Right-breast mammogram, MLO. Patient age 46.
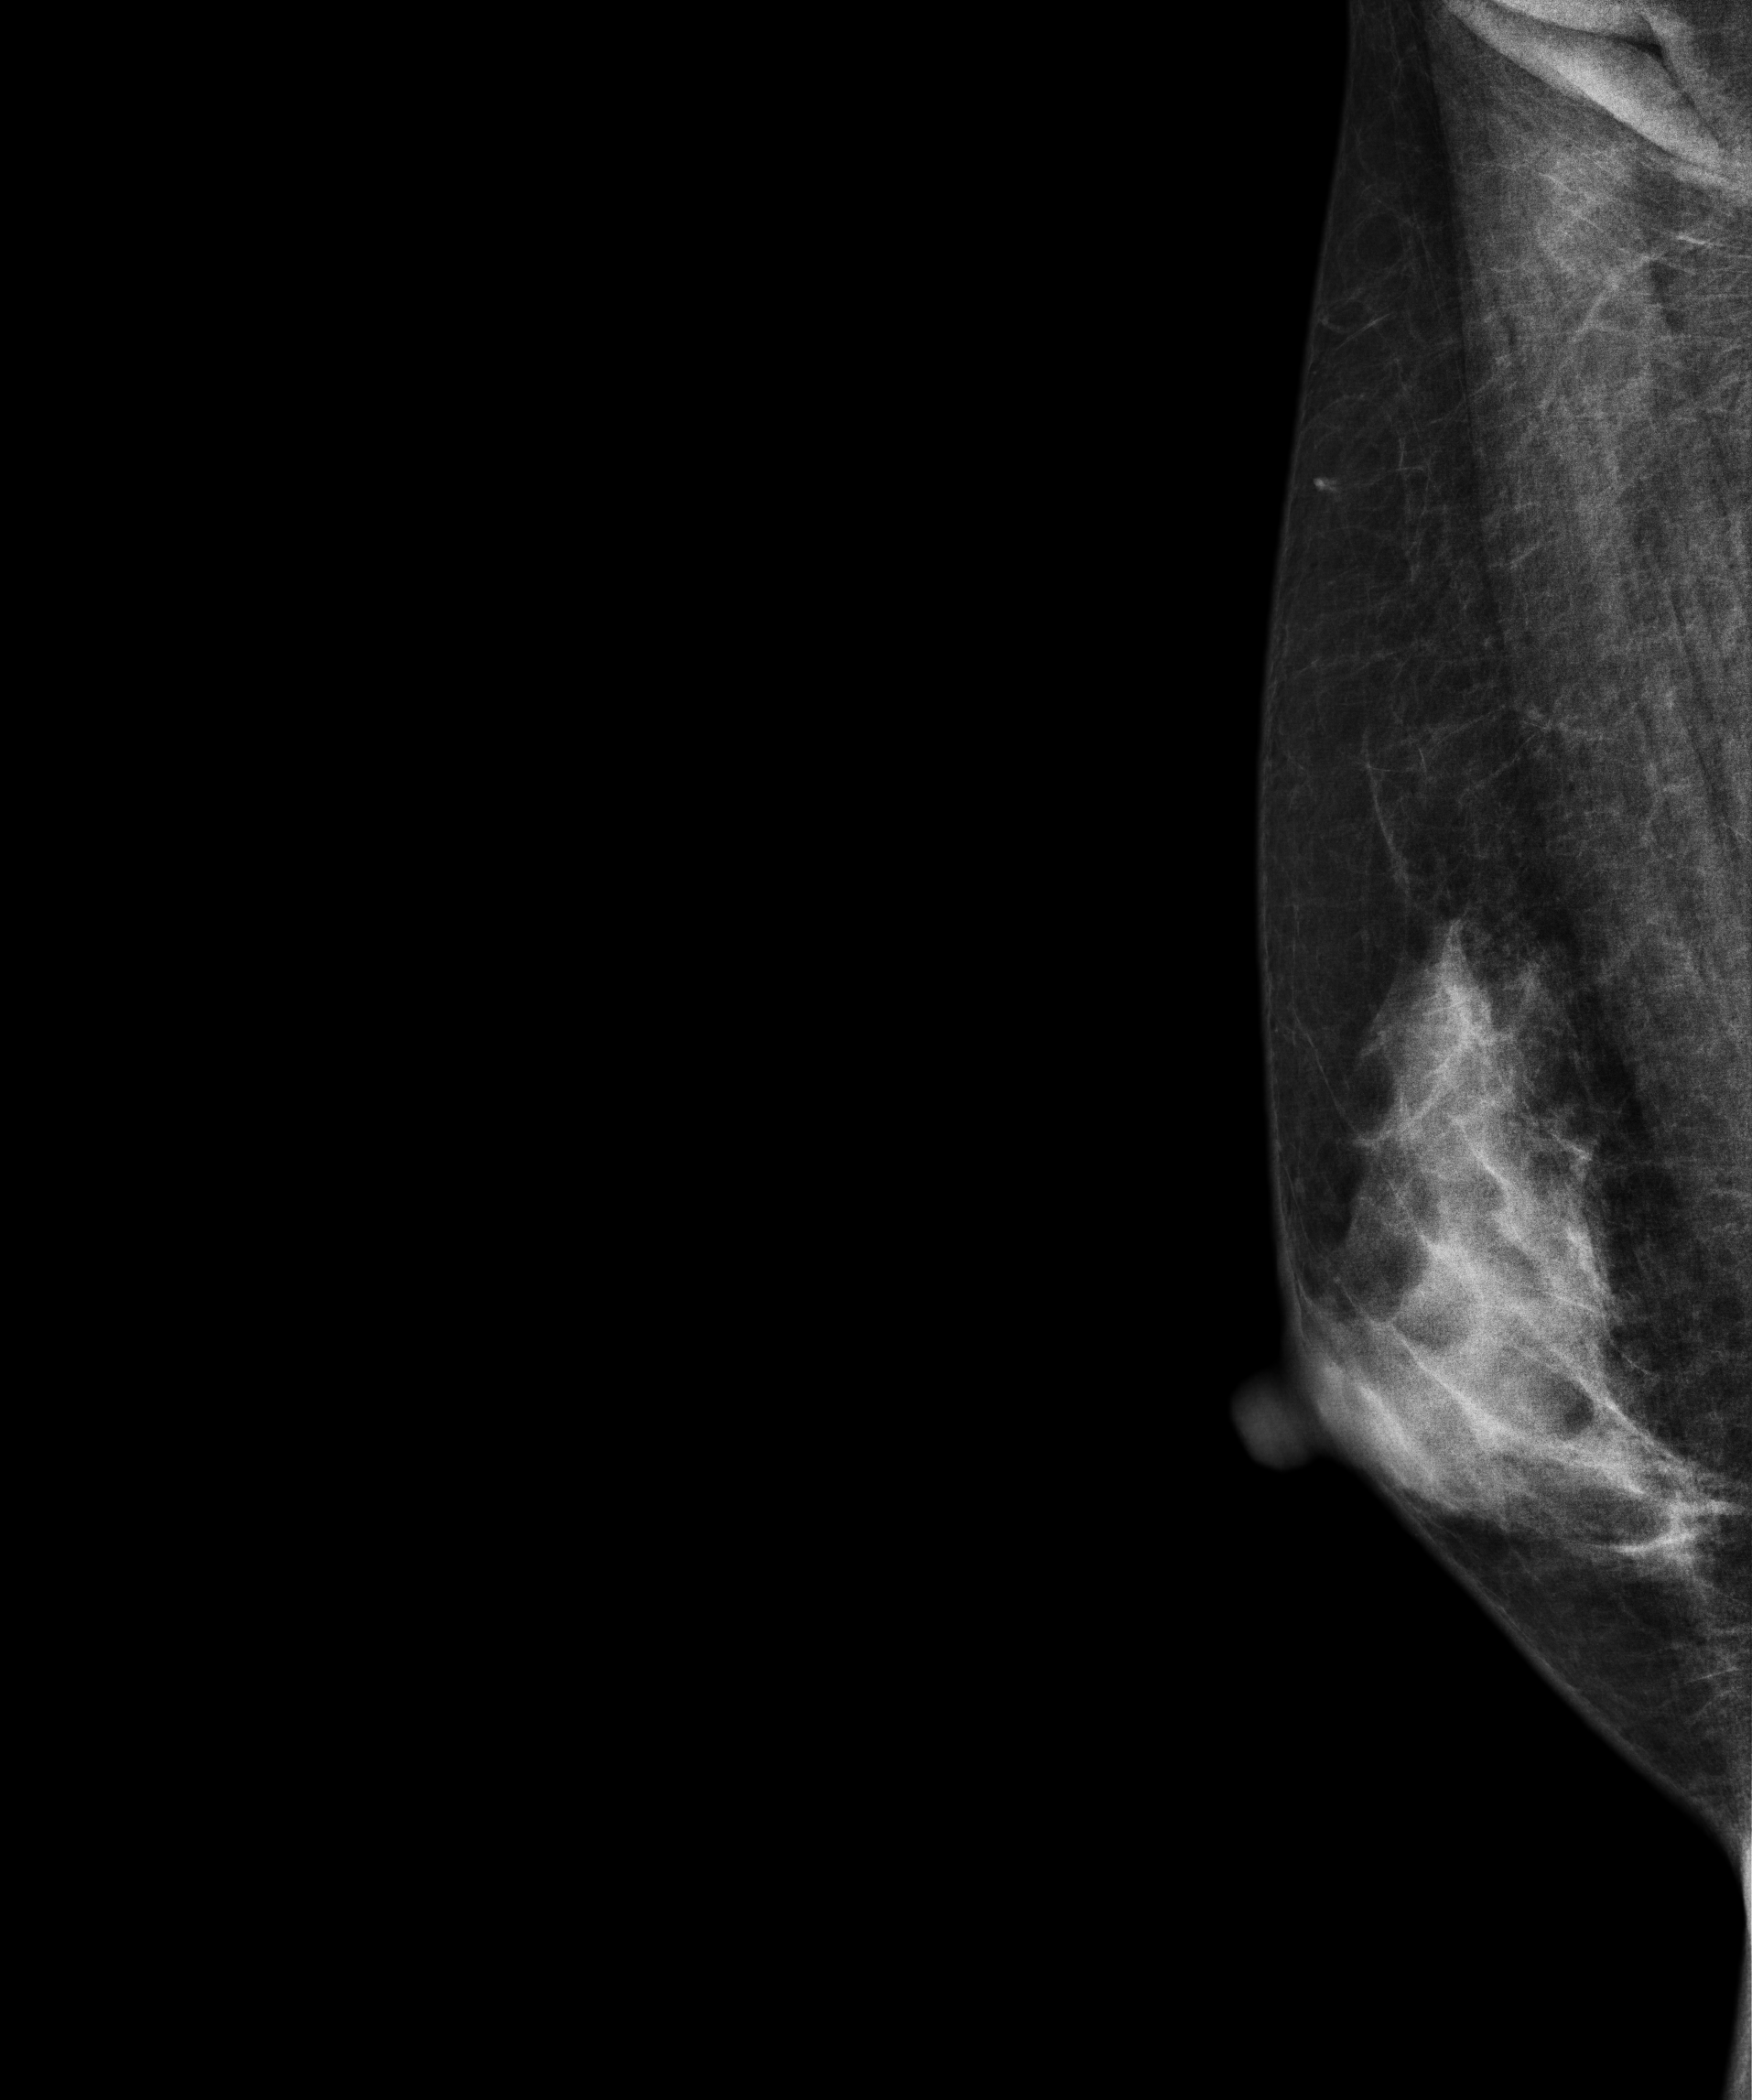
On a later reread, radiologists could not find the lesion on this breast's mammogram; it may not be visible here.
This breast has a mass, histologically confirmed benign.